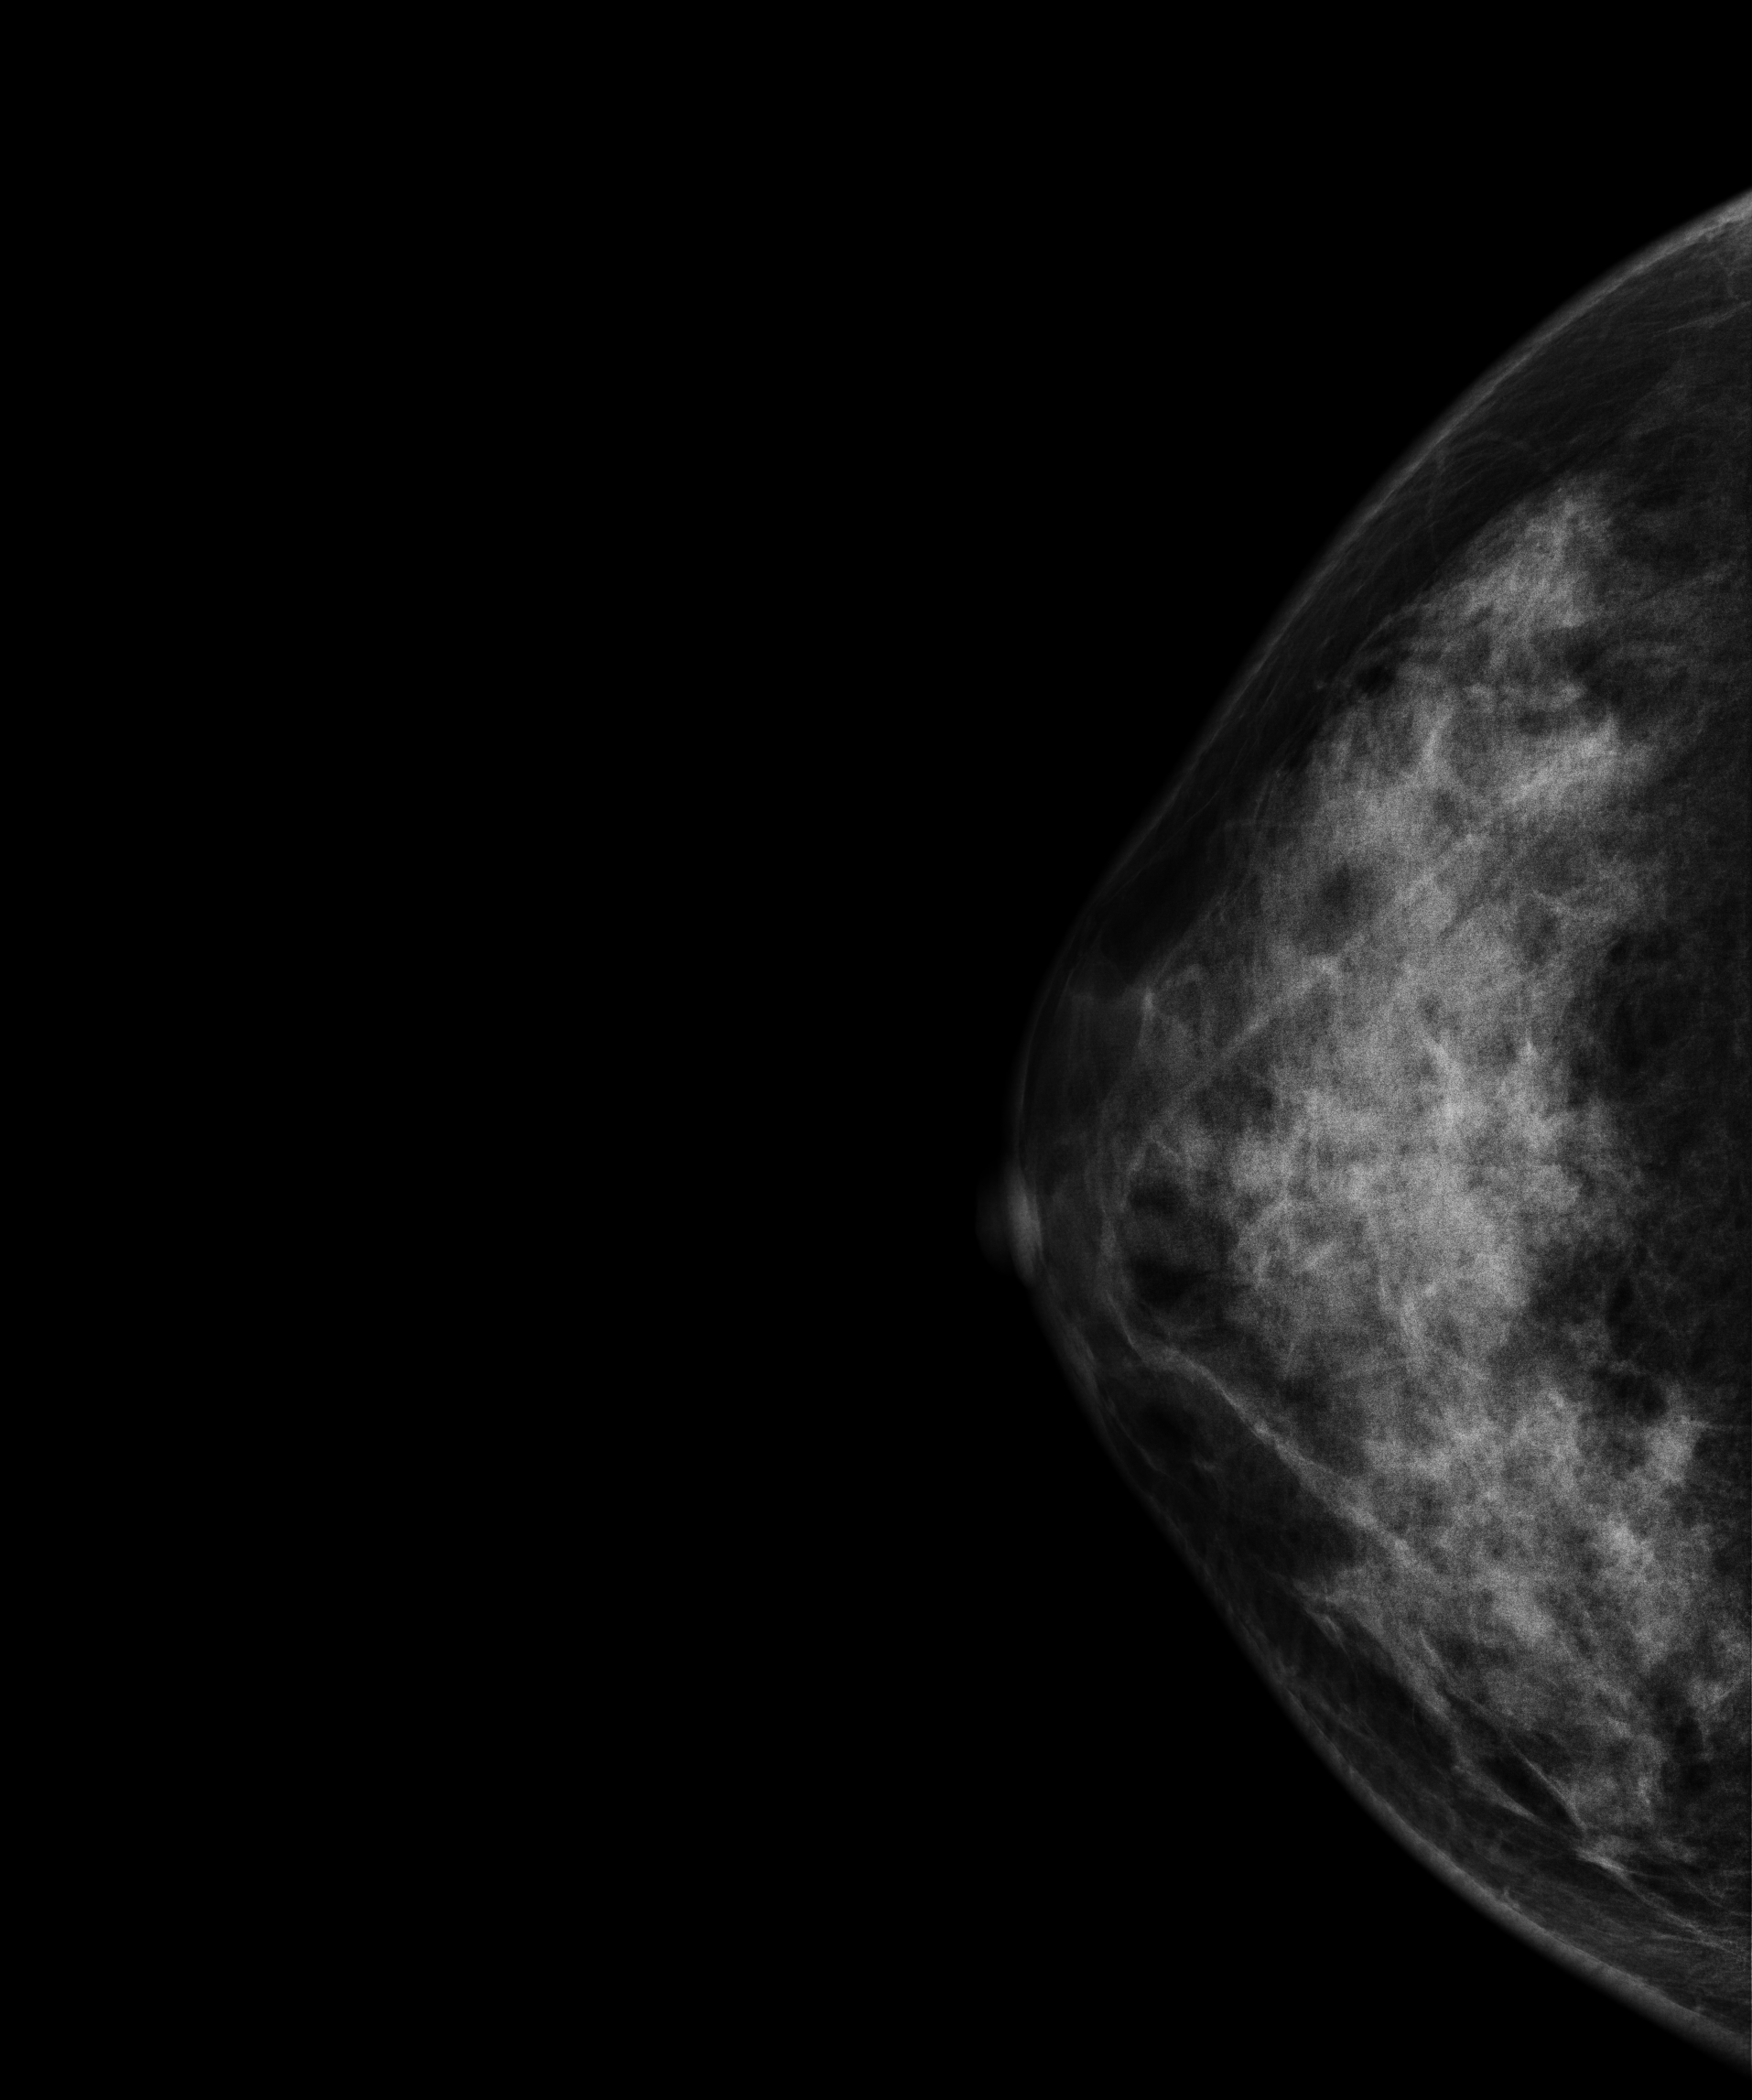
Right-breast mammogram, cranio-caudal. 44 y/o patient.
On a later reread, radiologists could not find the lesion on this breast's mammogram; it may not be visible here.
This breast has a mass, pathology-confirmed benign.